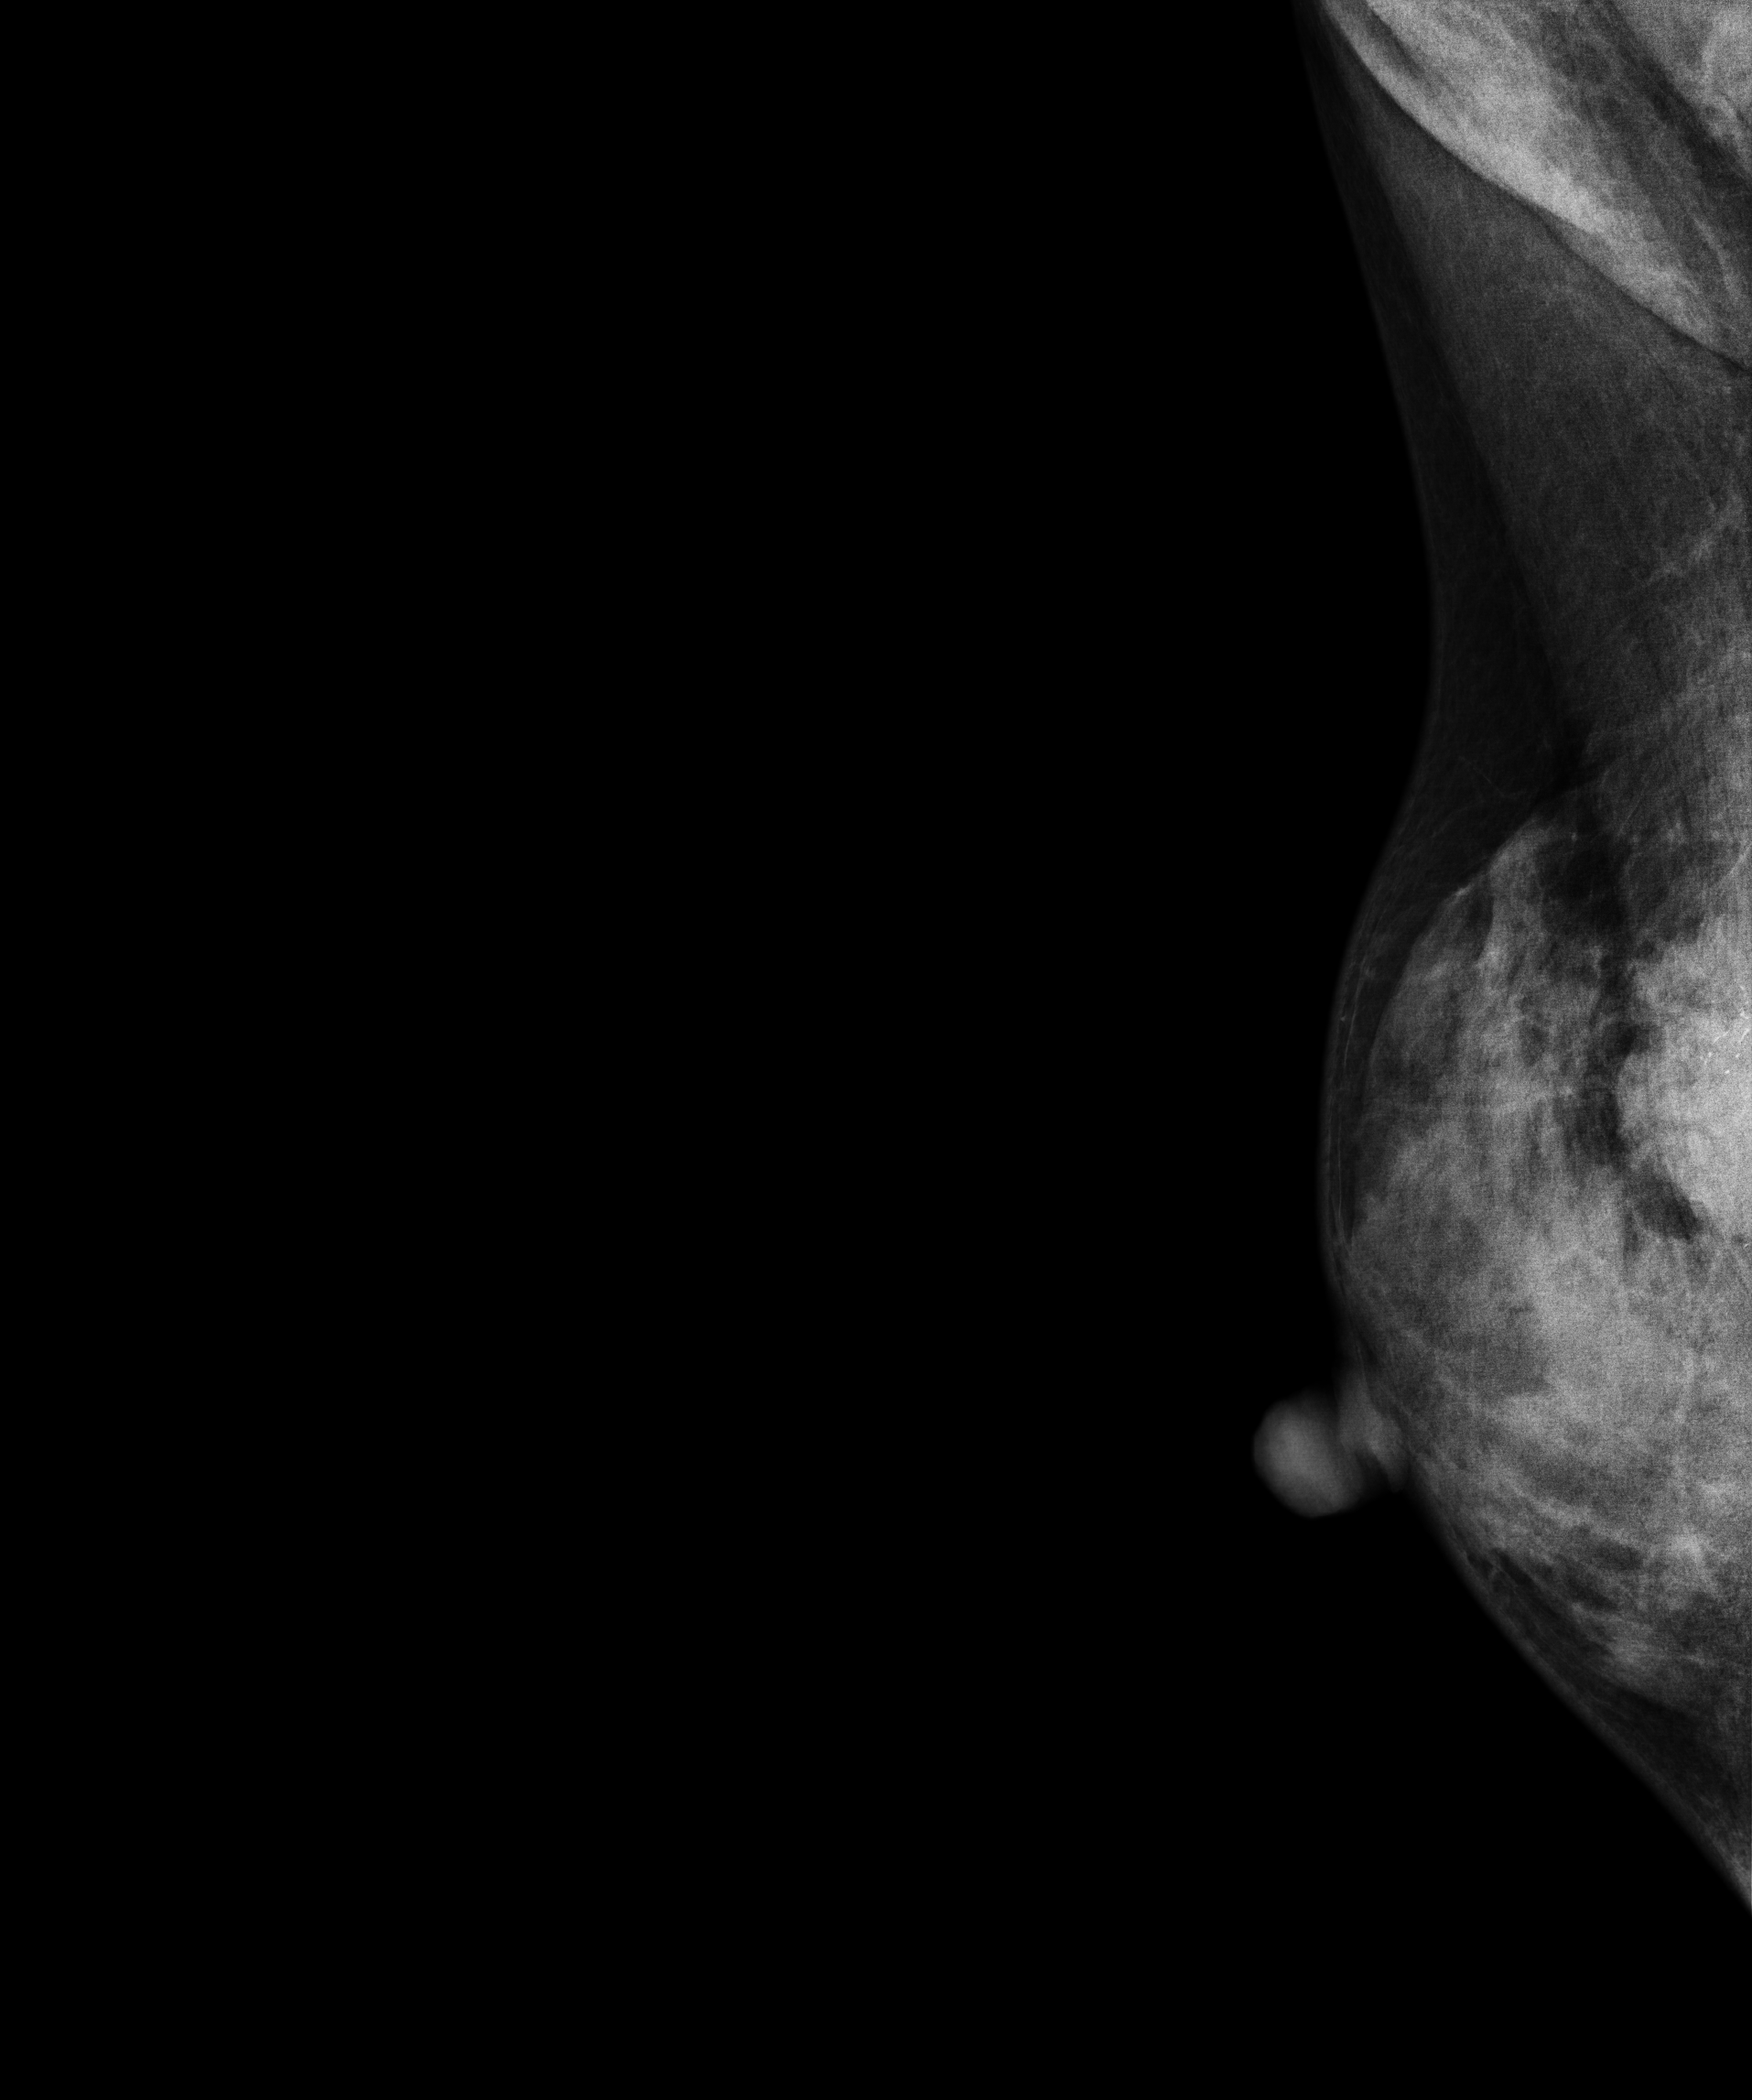
Digital mammography. Right breast, MLO projection. 41 y/o patient.
This breast has a mass and calcifications, pathology-confirmed malignant.